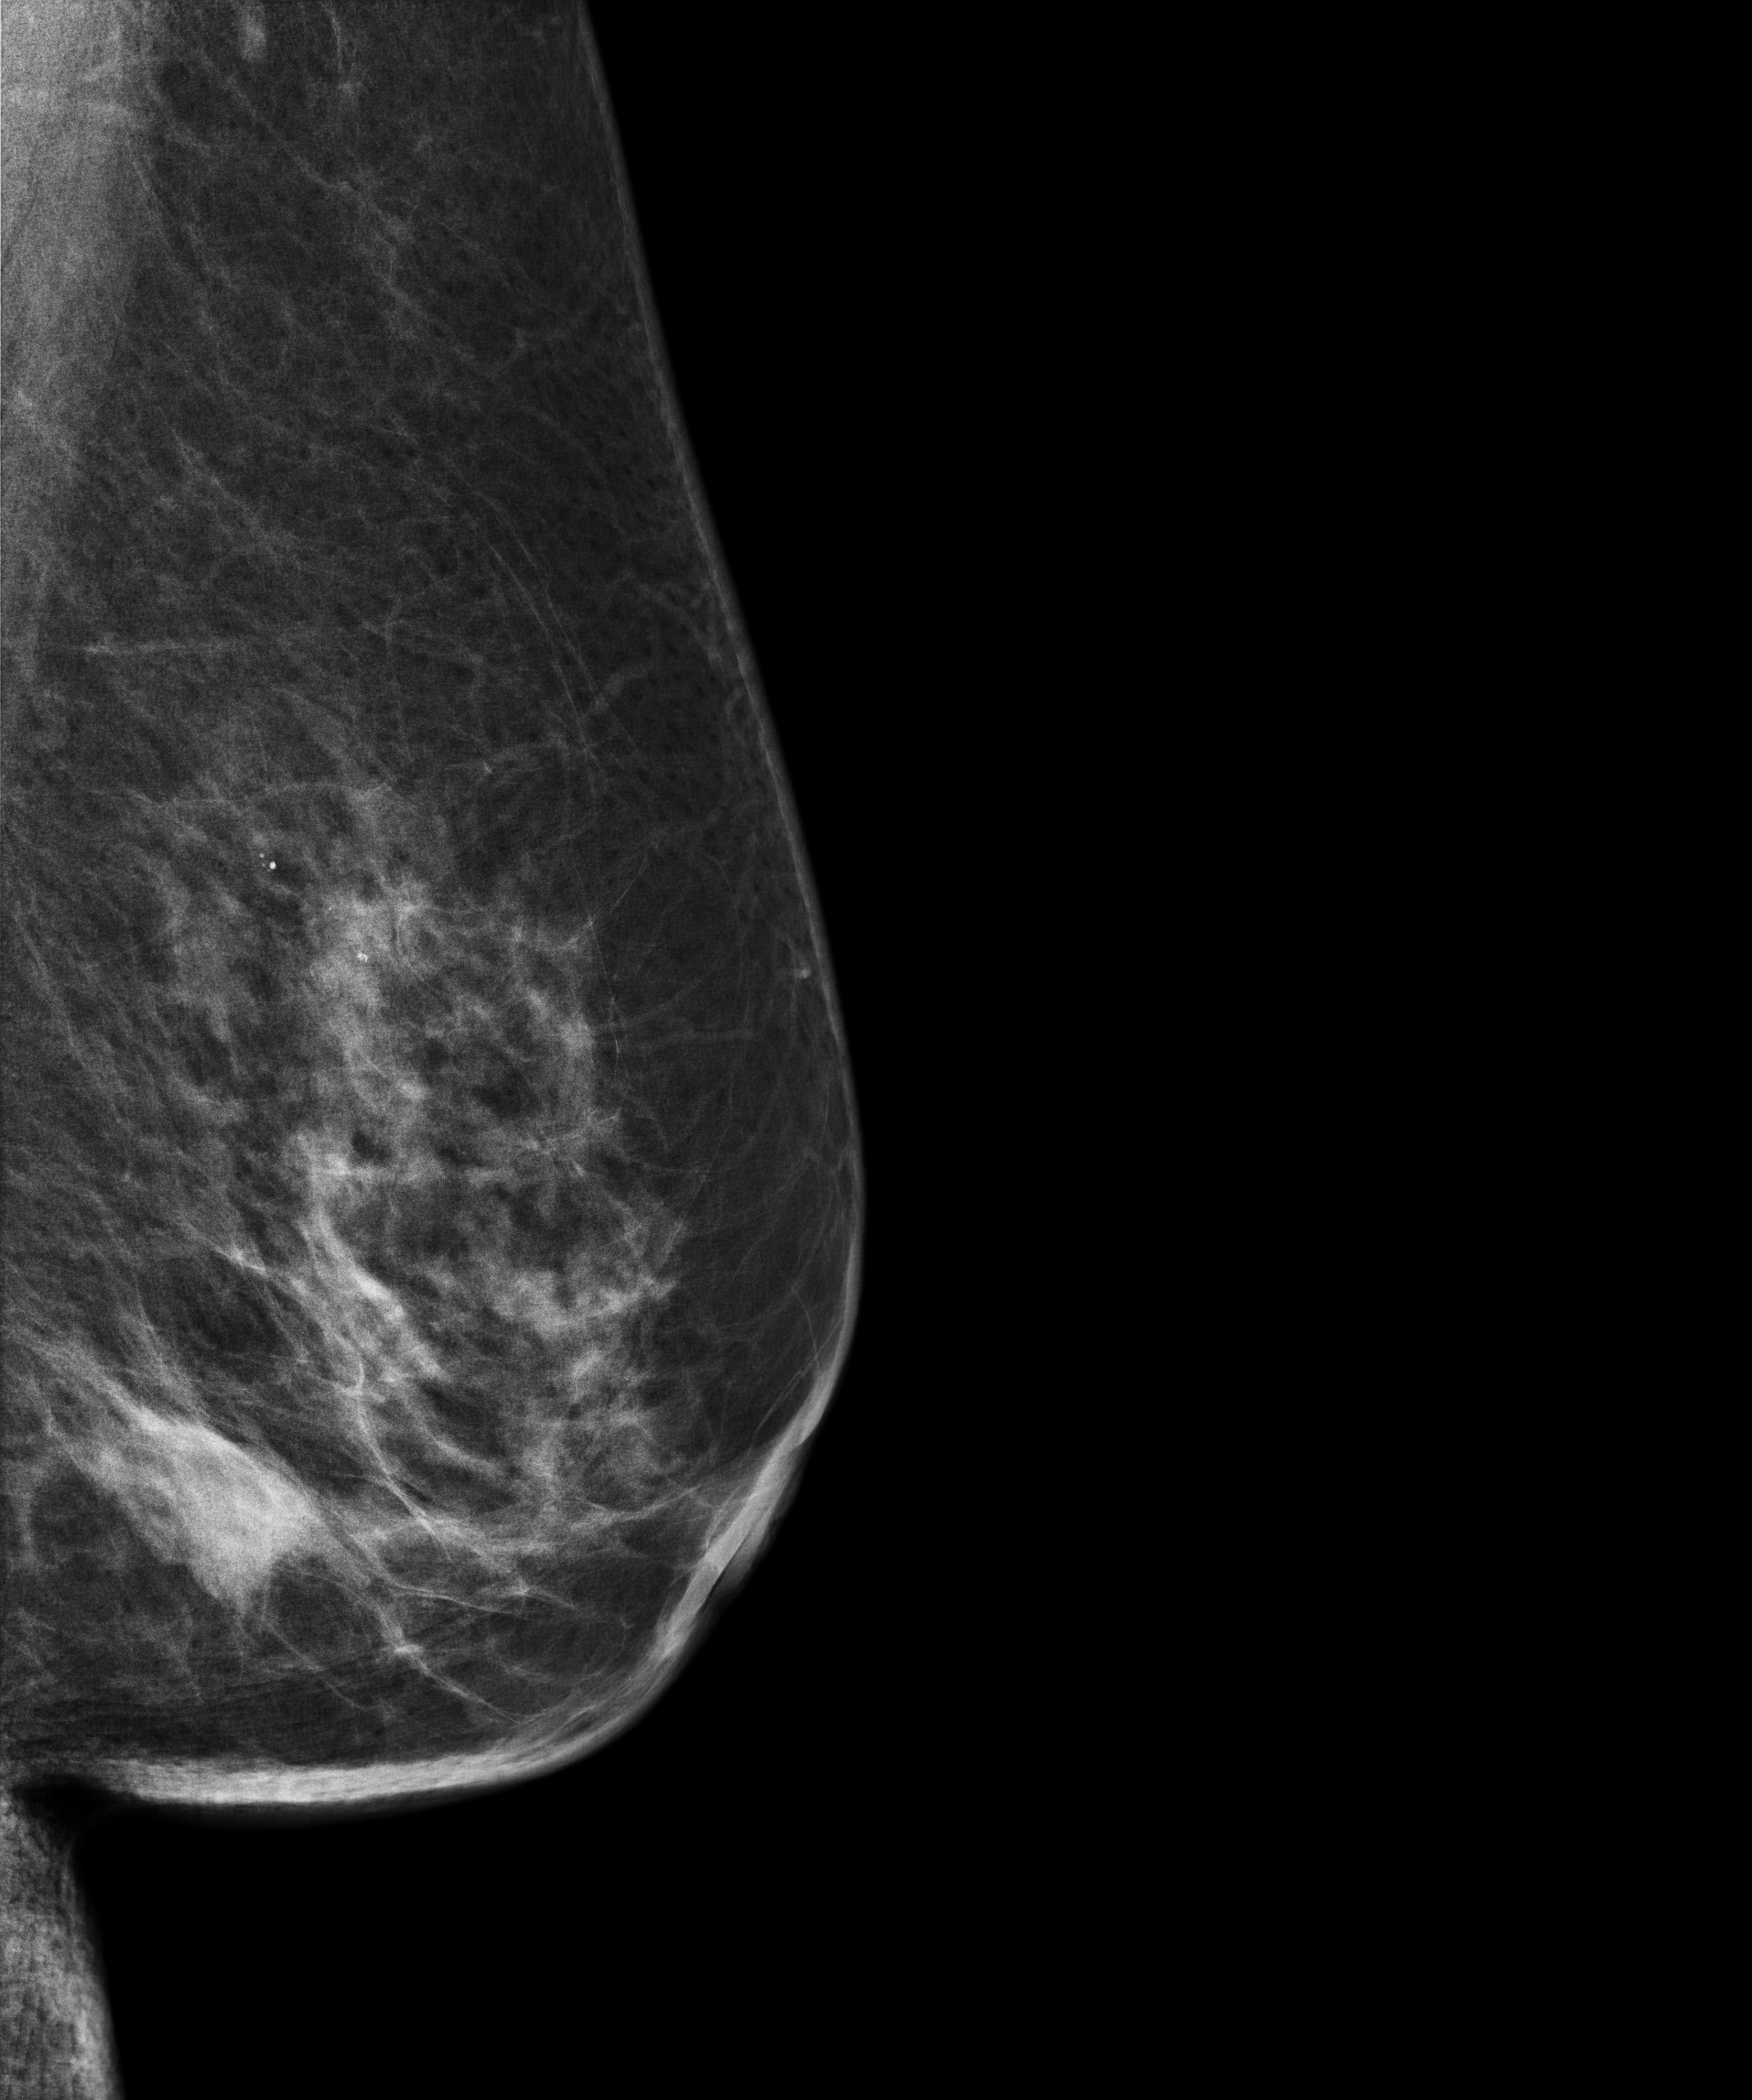
Digital mammography. Left breast, MLO projection. 78 y/o patient.
This breast has a mass, biopsy-proven malignant.